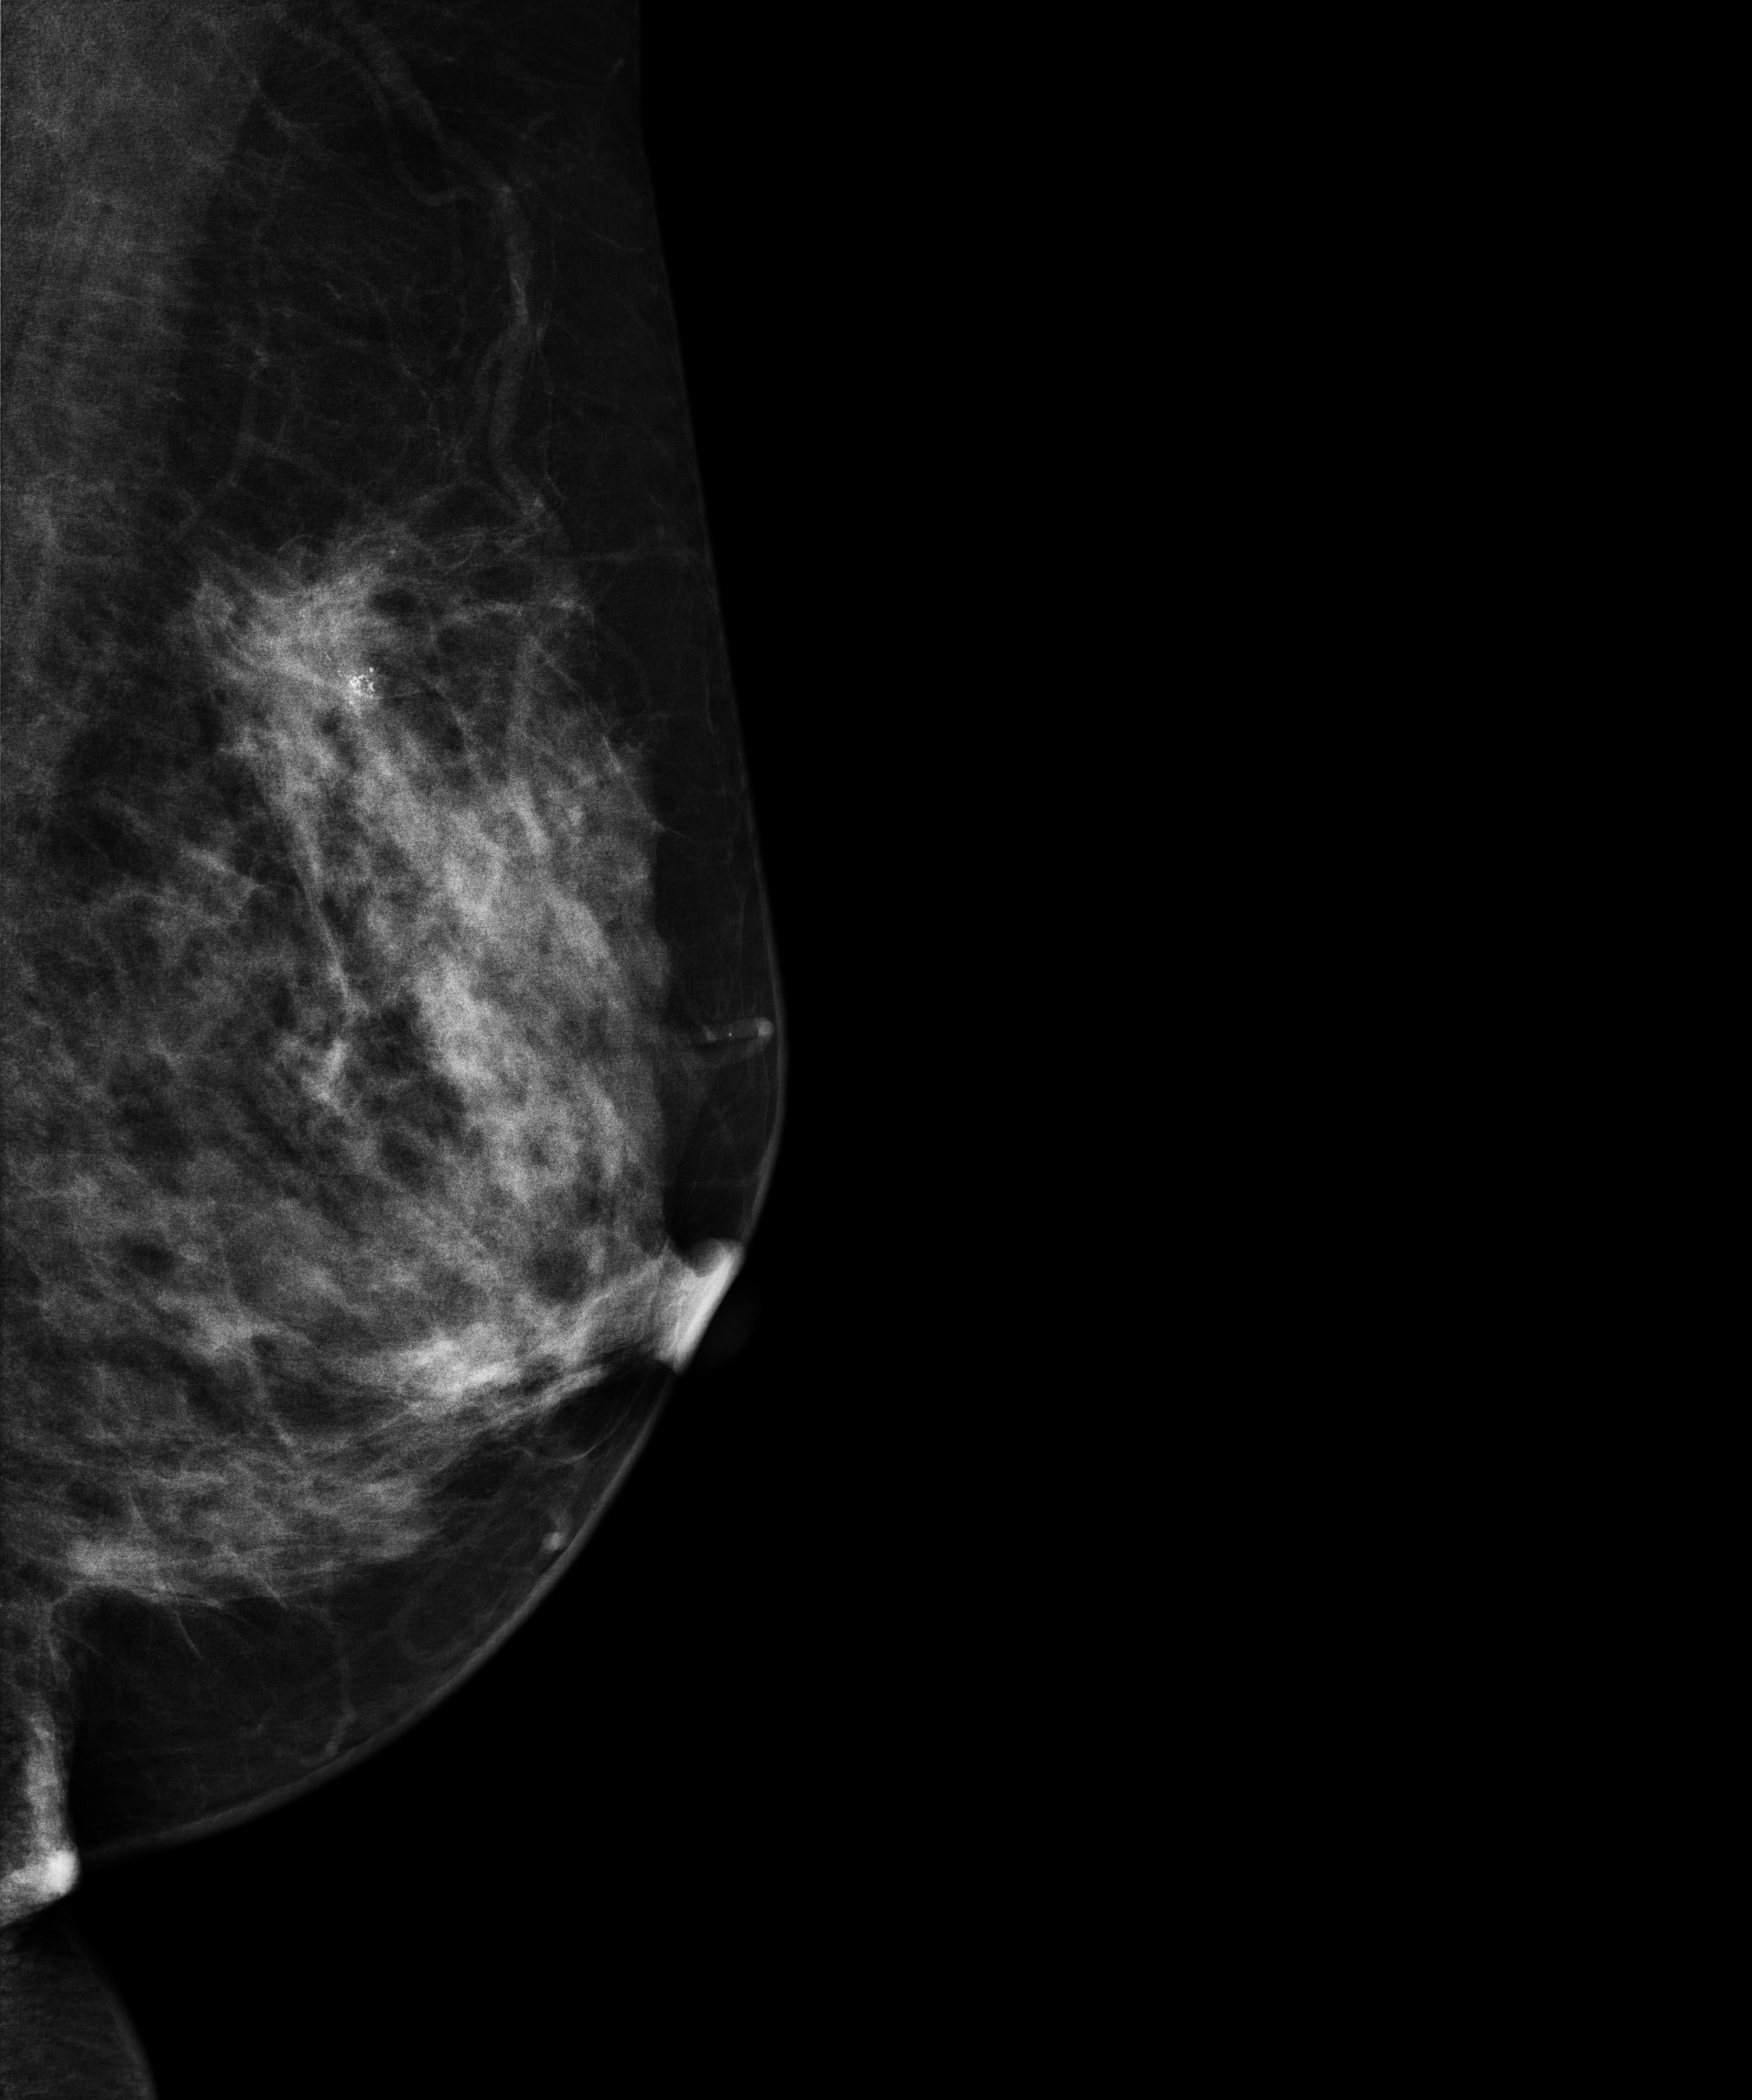
Mammogram, left breast, MLO view. 56-year-old patient.
This breast has a mass and calcifications, histologically confirmed malignant.